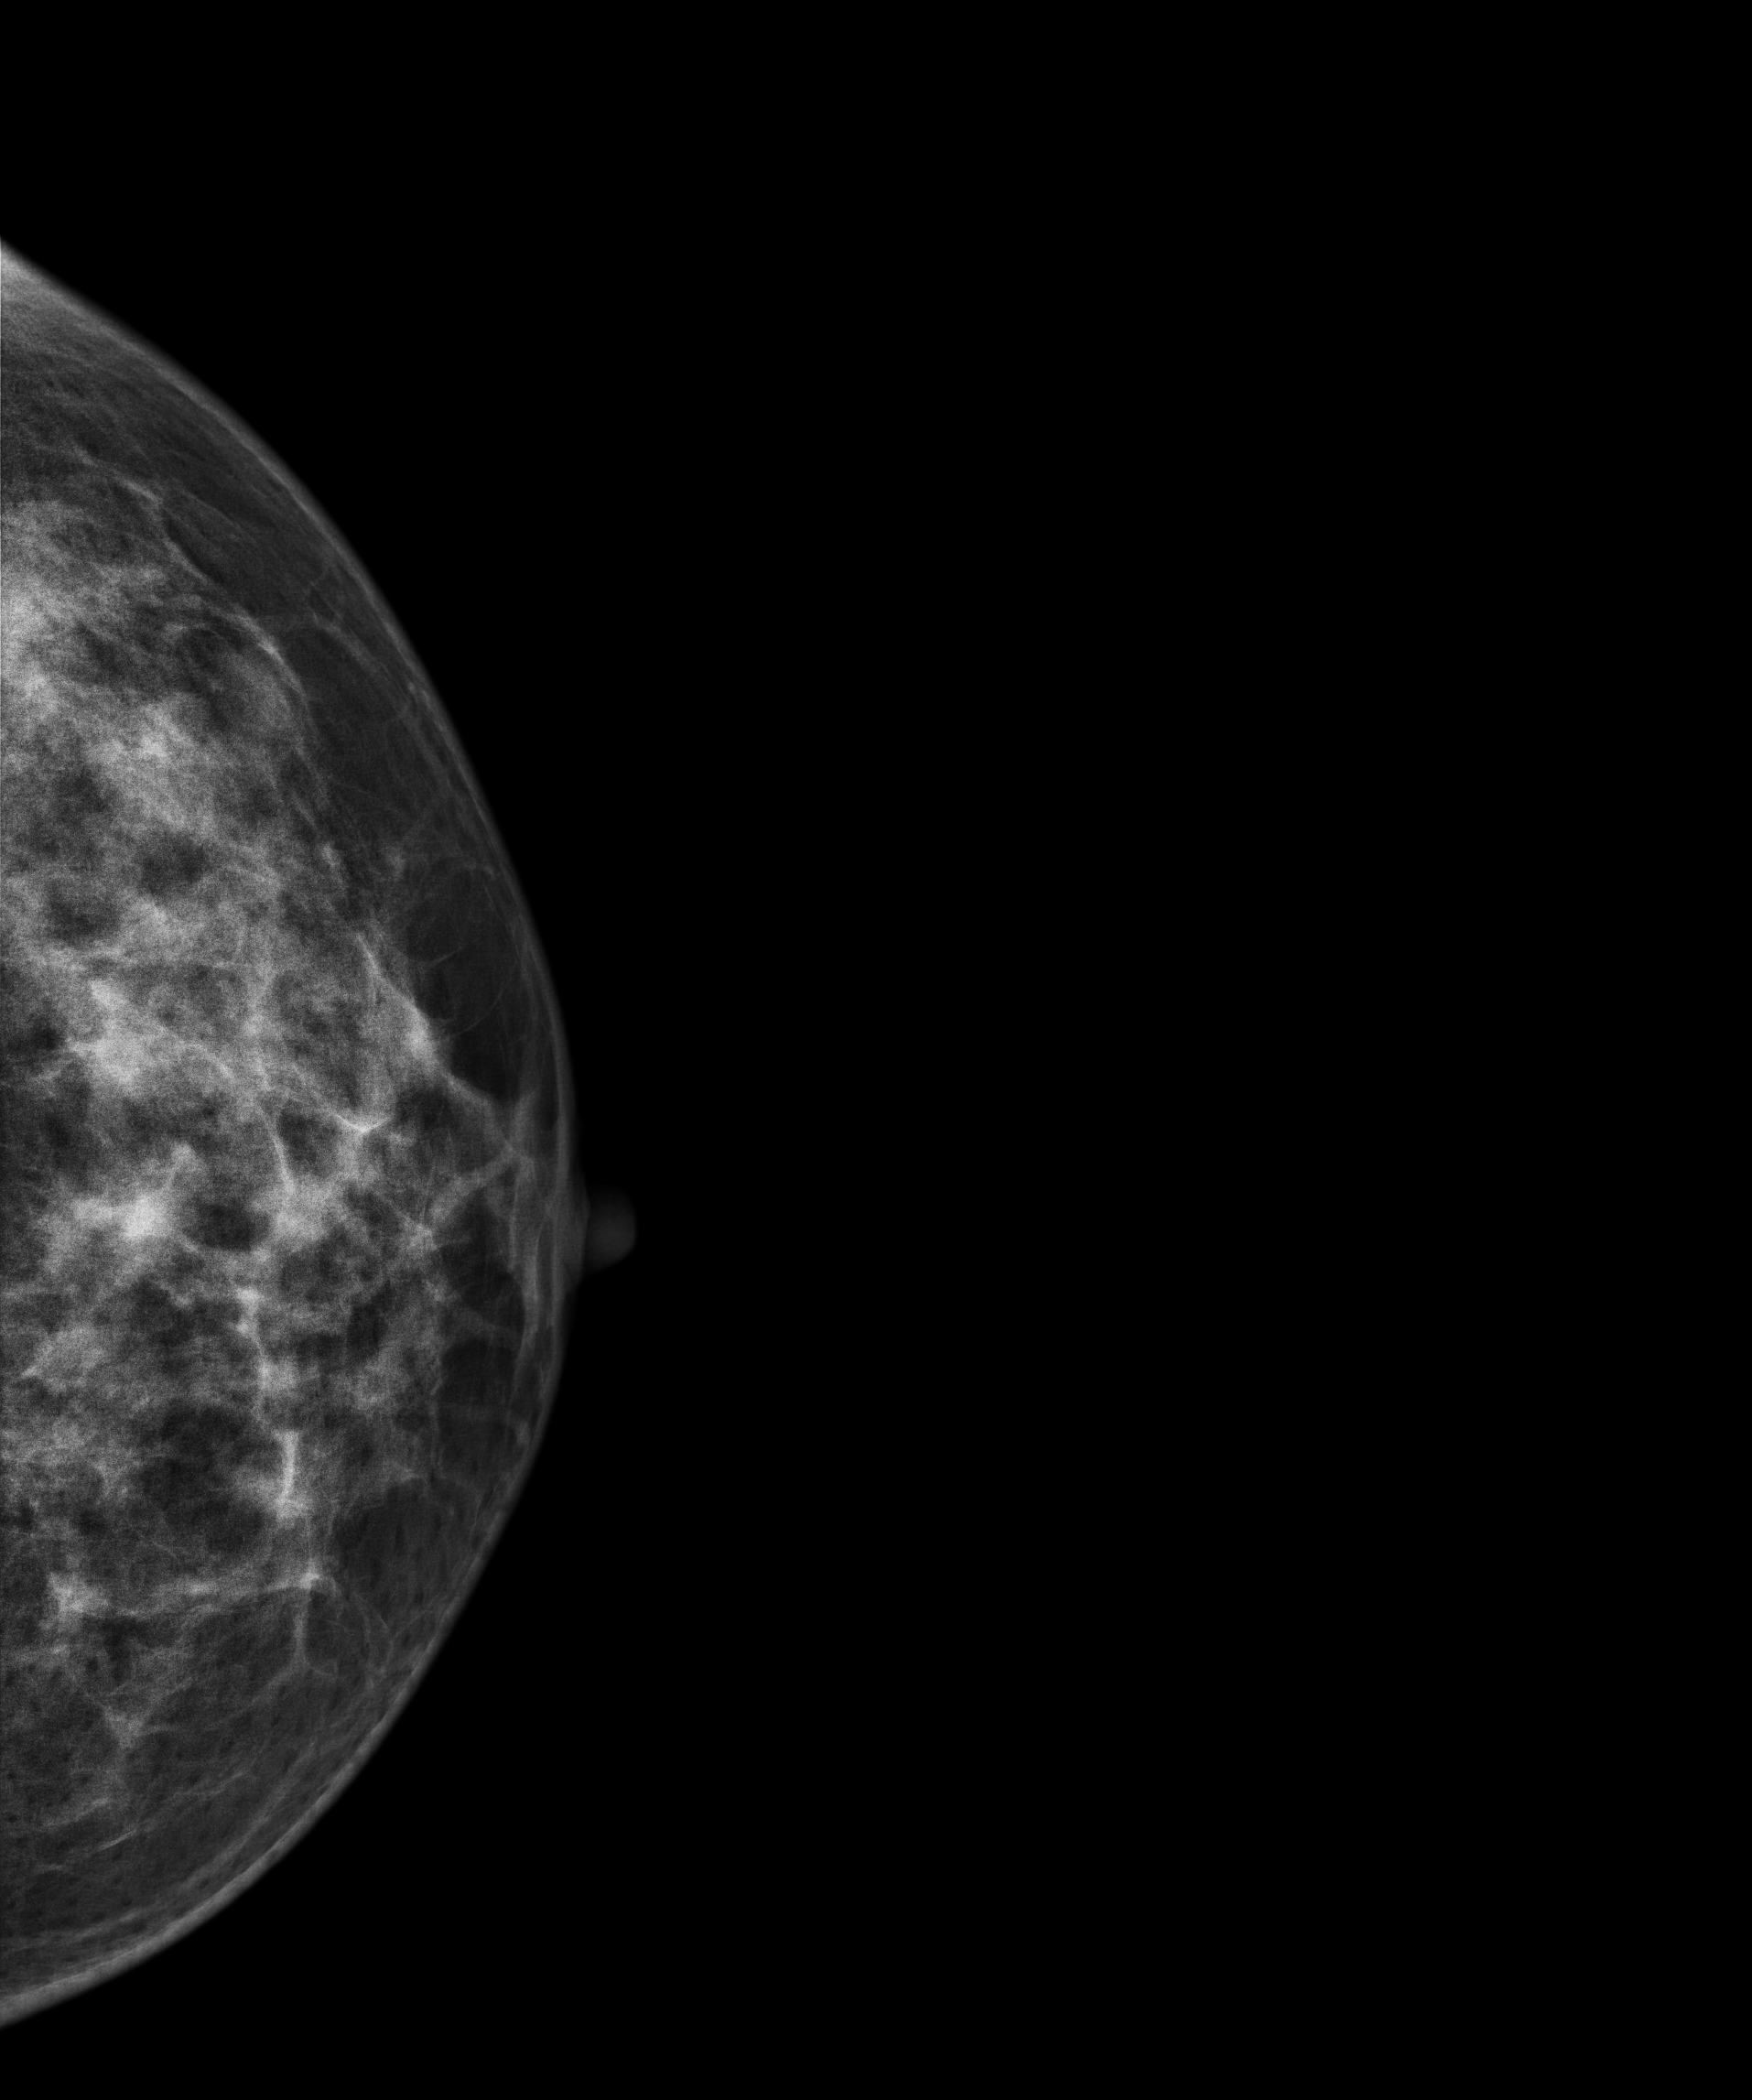
Mammogram — left cranio-caudal. 49-year-old patient.
This breast has a mass, biopsy-confirmed malignant. Molecular subtype: luminal B.